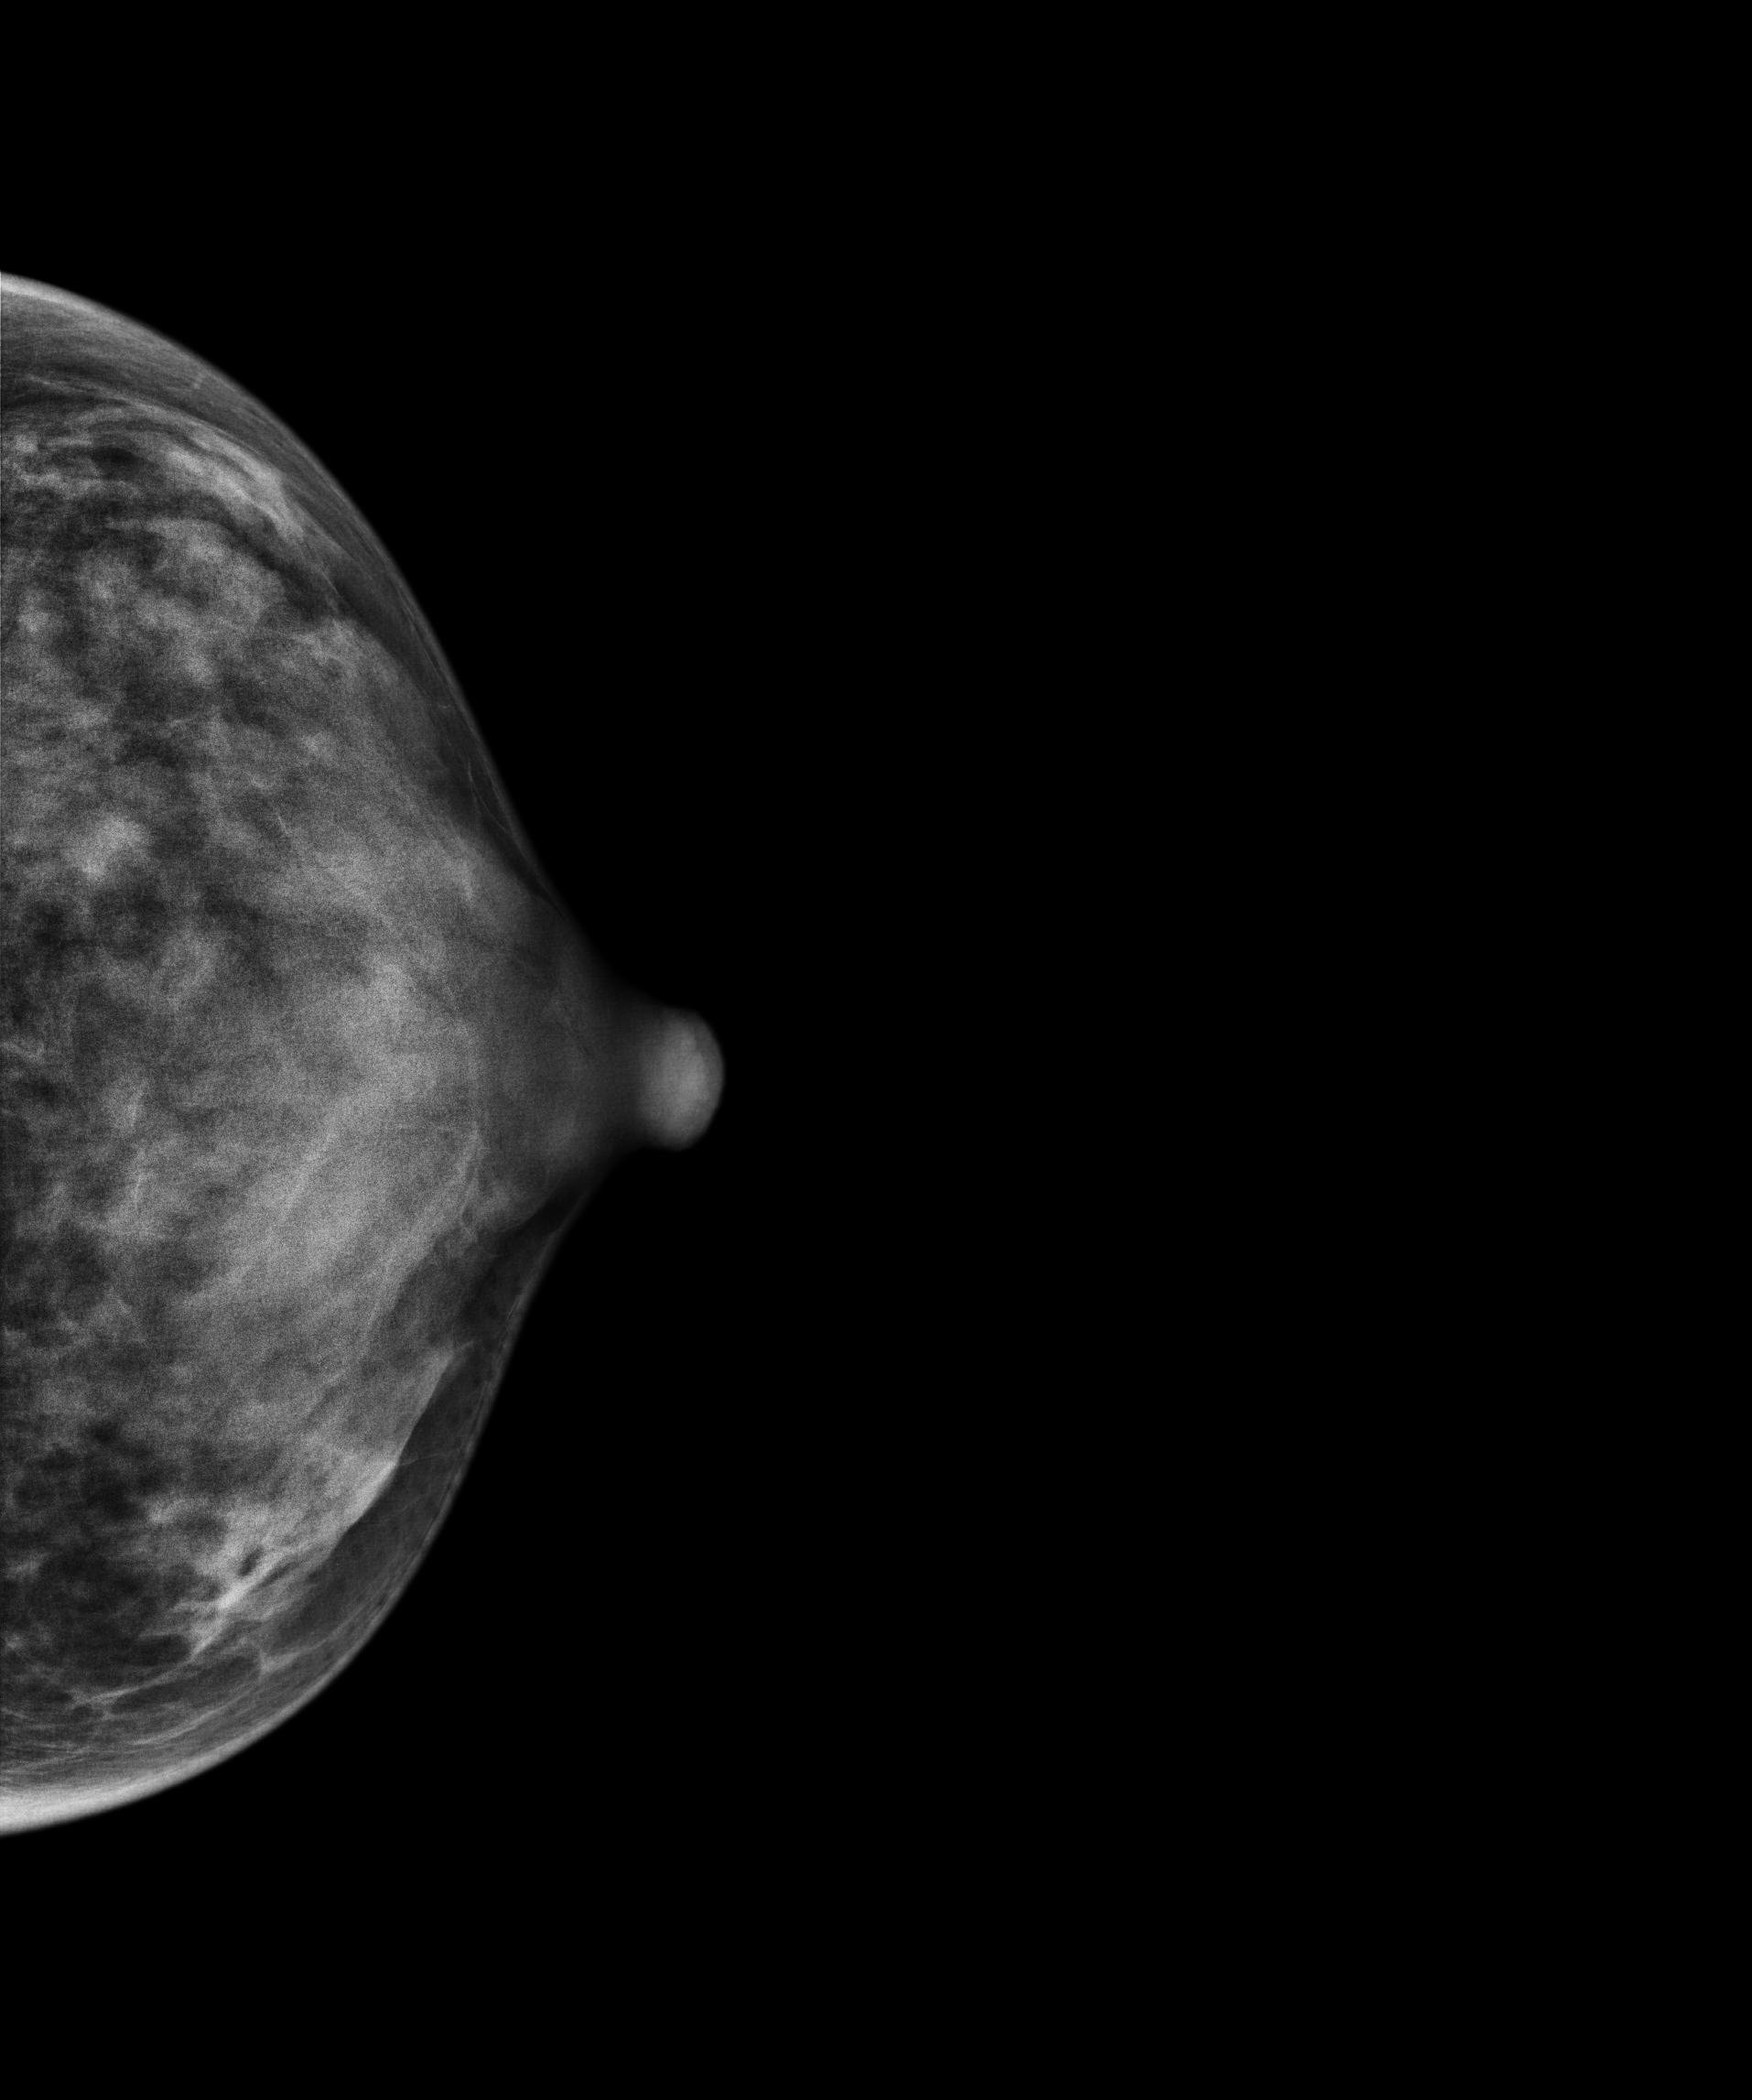
CC mammogram of the left breast. 33 y/o patient.
Contralateral breast — no documented abnormality on this side.